Mammogram — right medio-lateral oblique. 62 y/o patient.
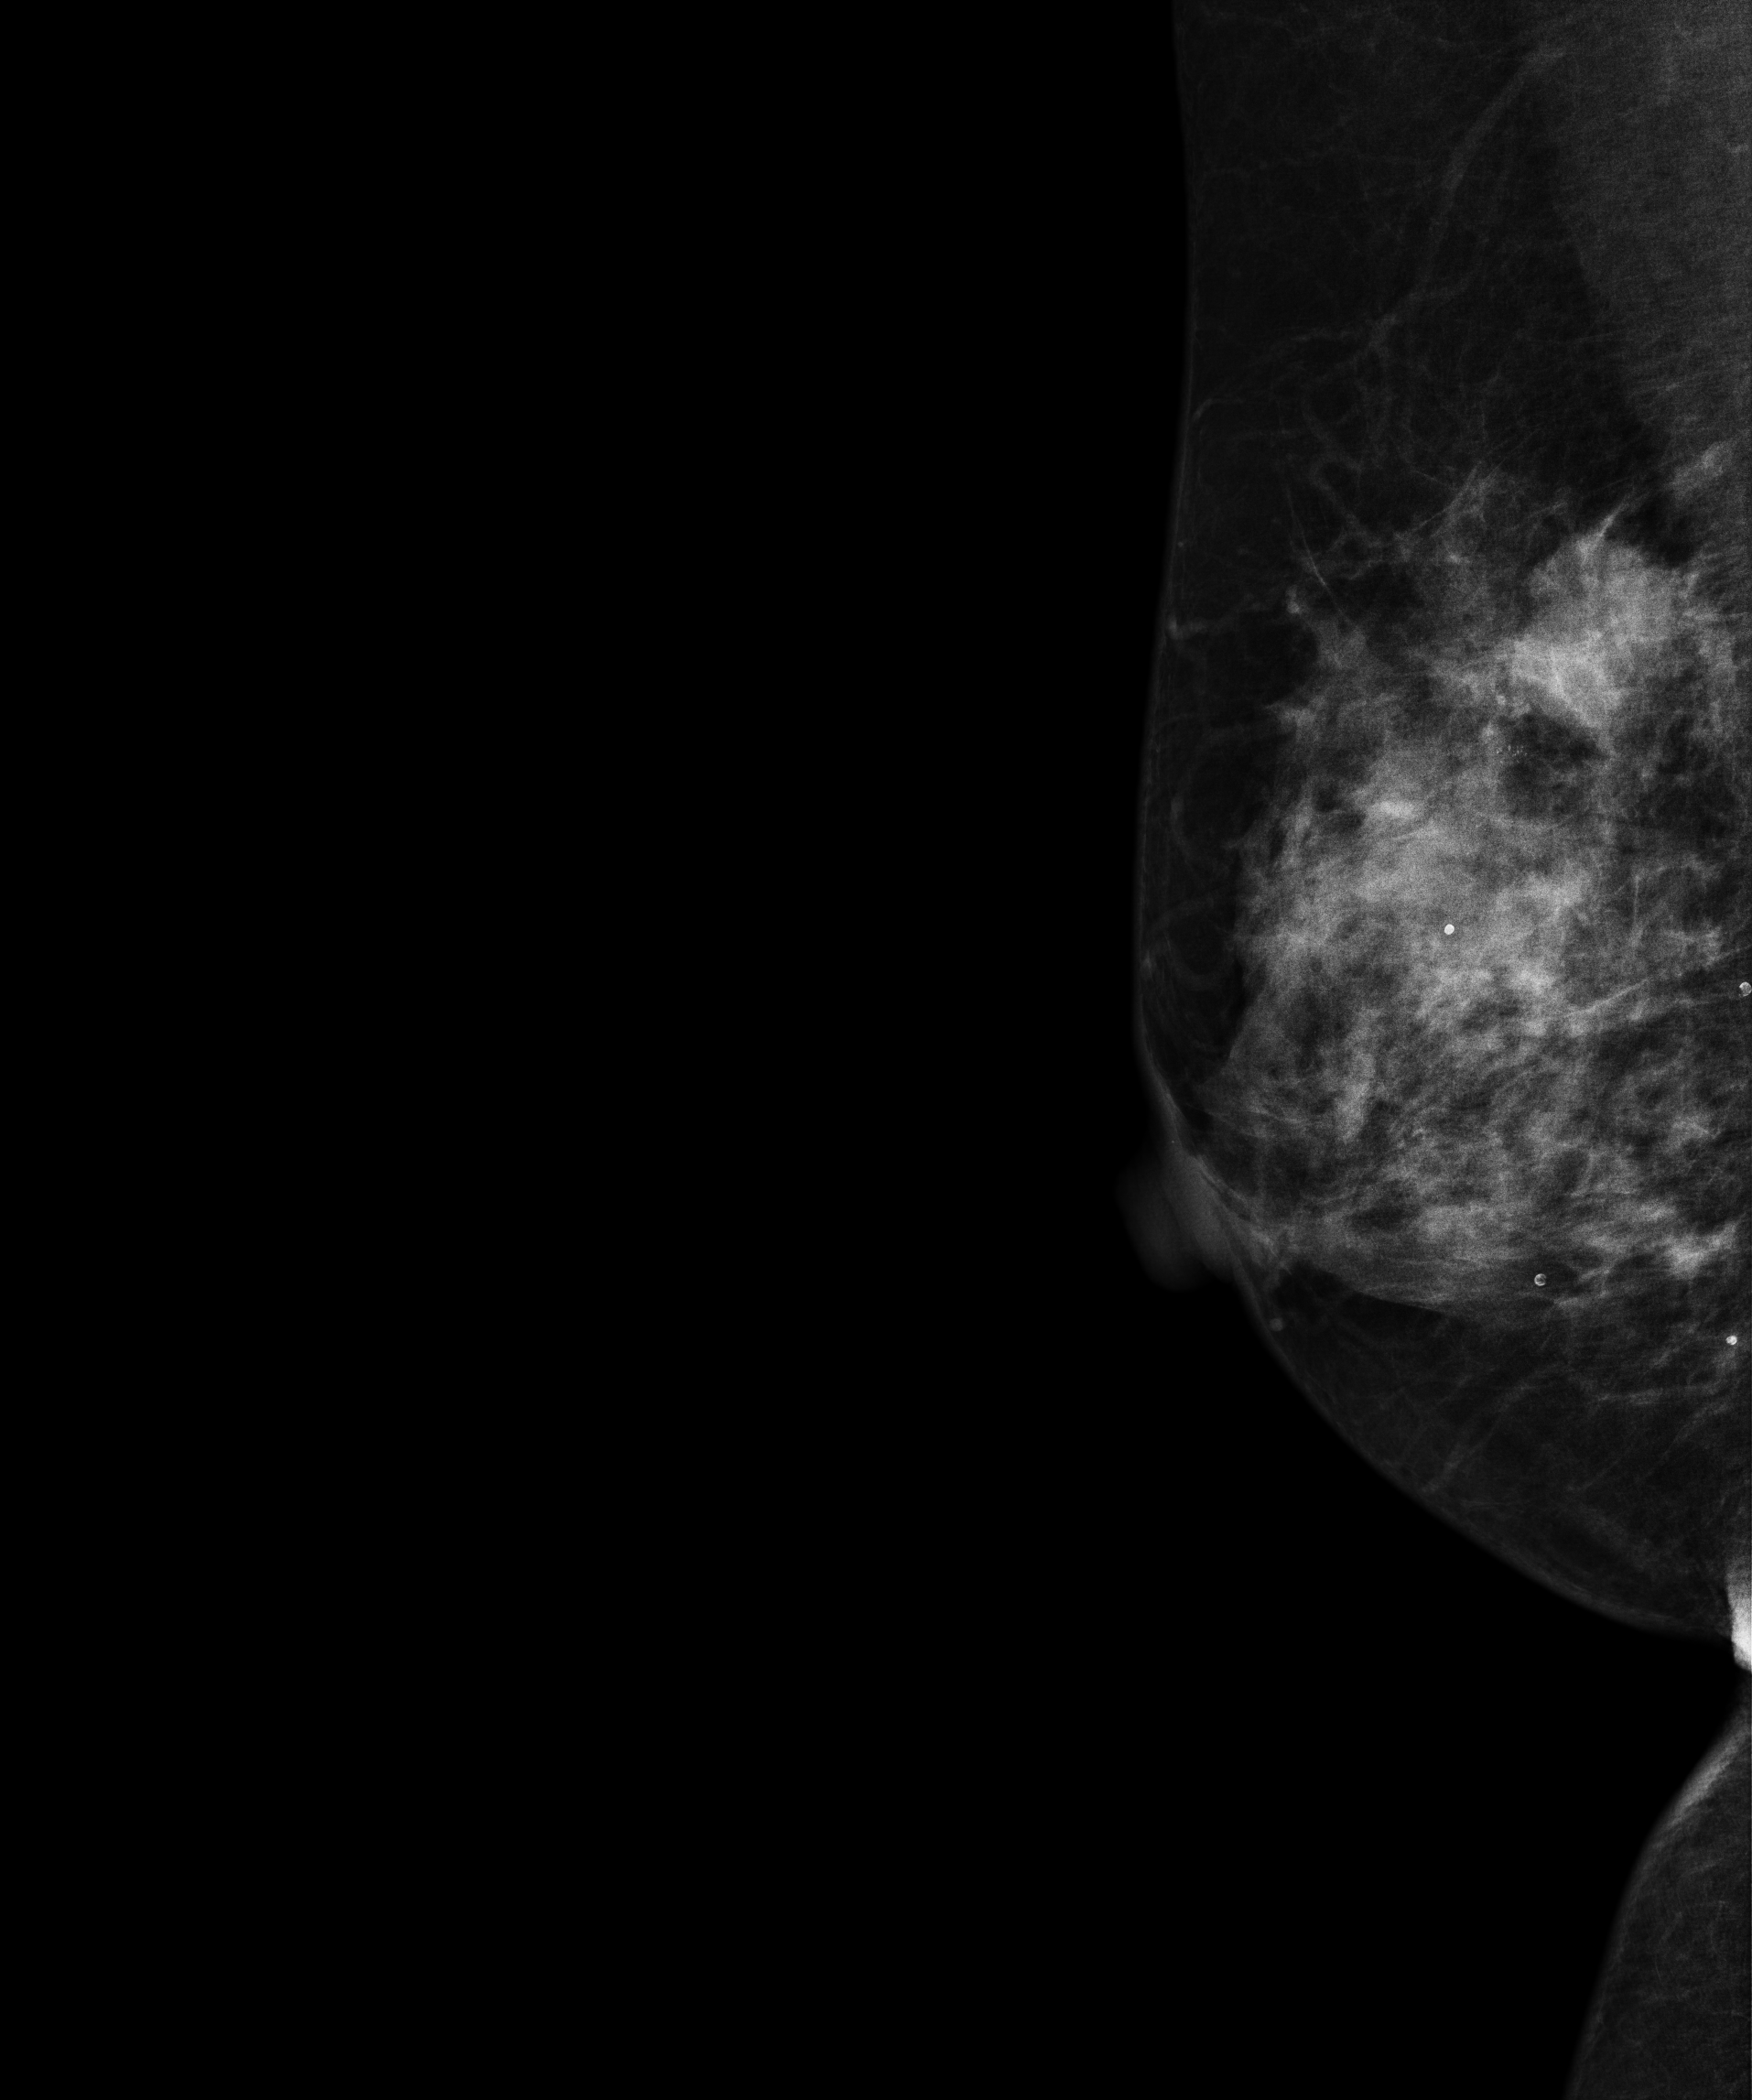
This breast has a mass, histologically confirmed malignant. Molecular subtype: luminal B.